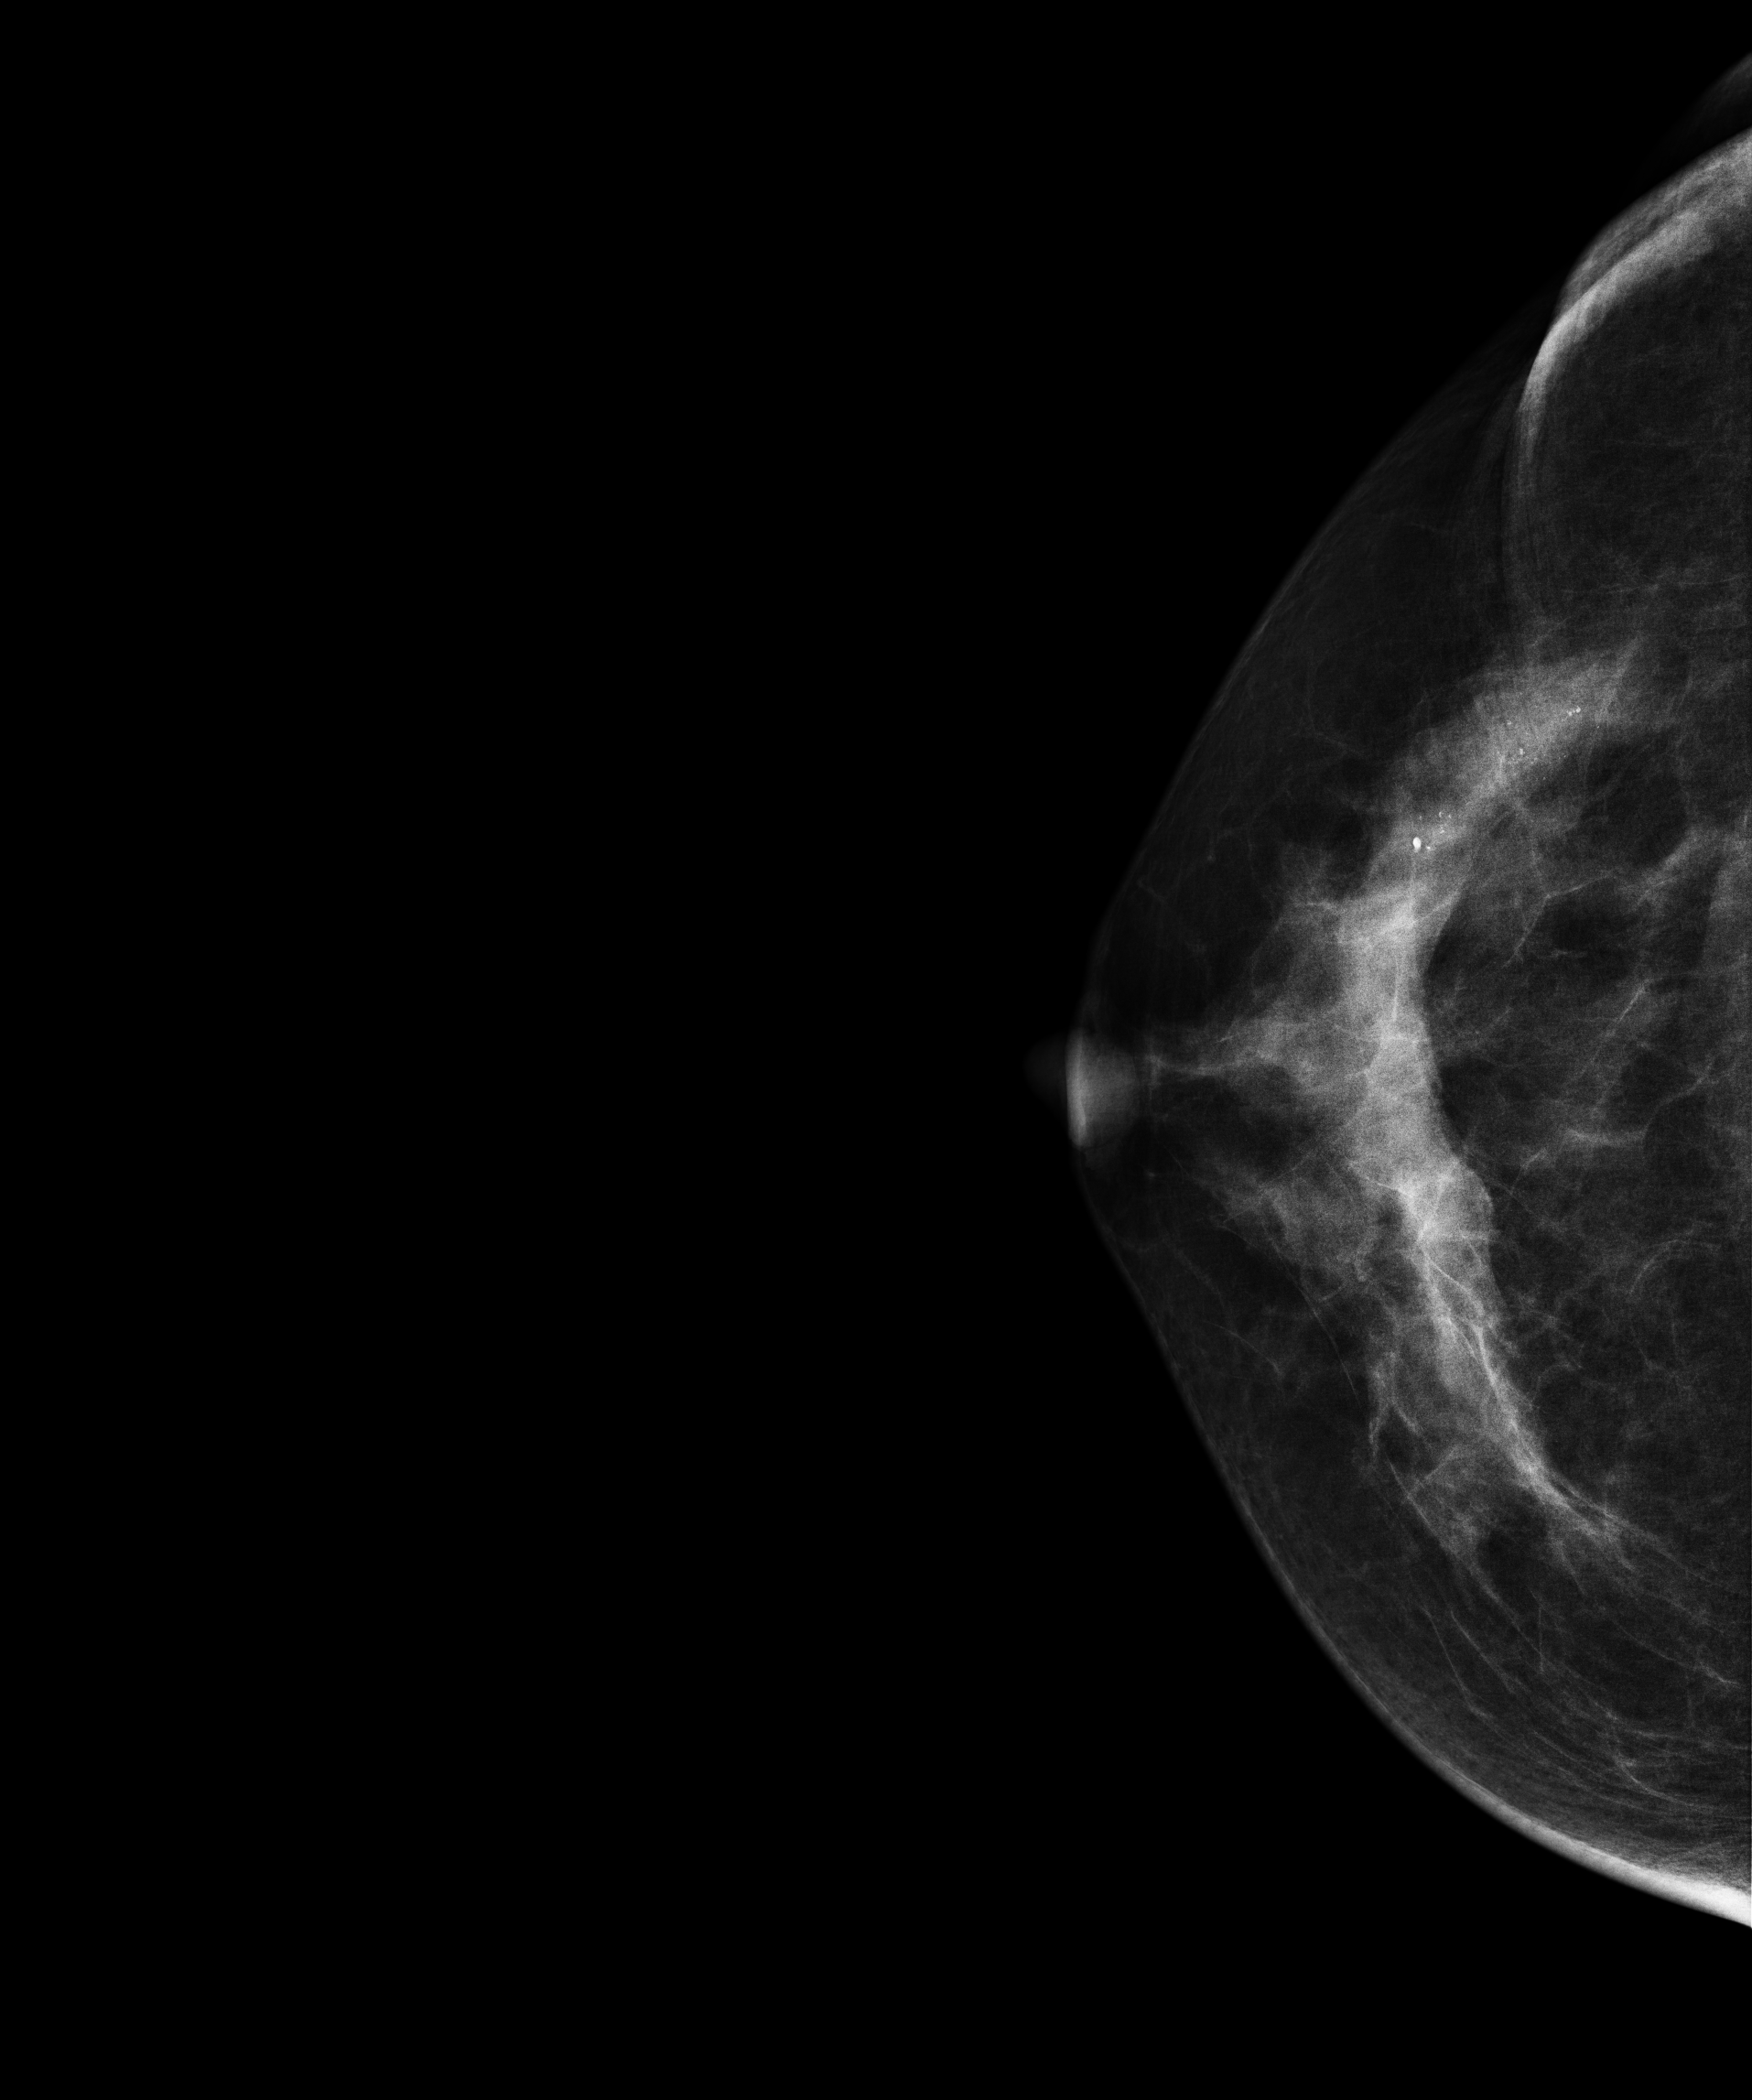
Mammogram, right breast, cranio-caudal view. Patient age 45.
This breast has calcifications, biopsy-proven benign.